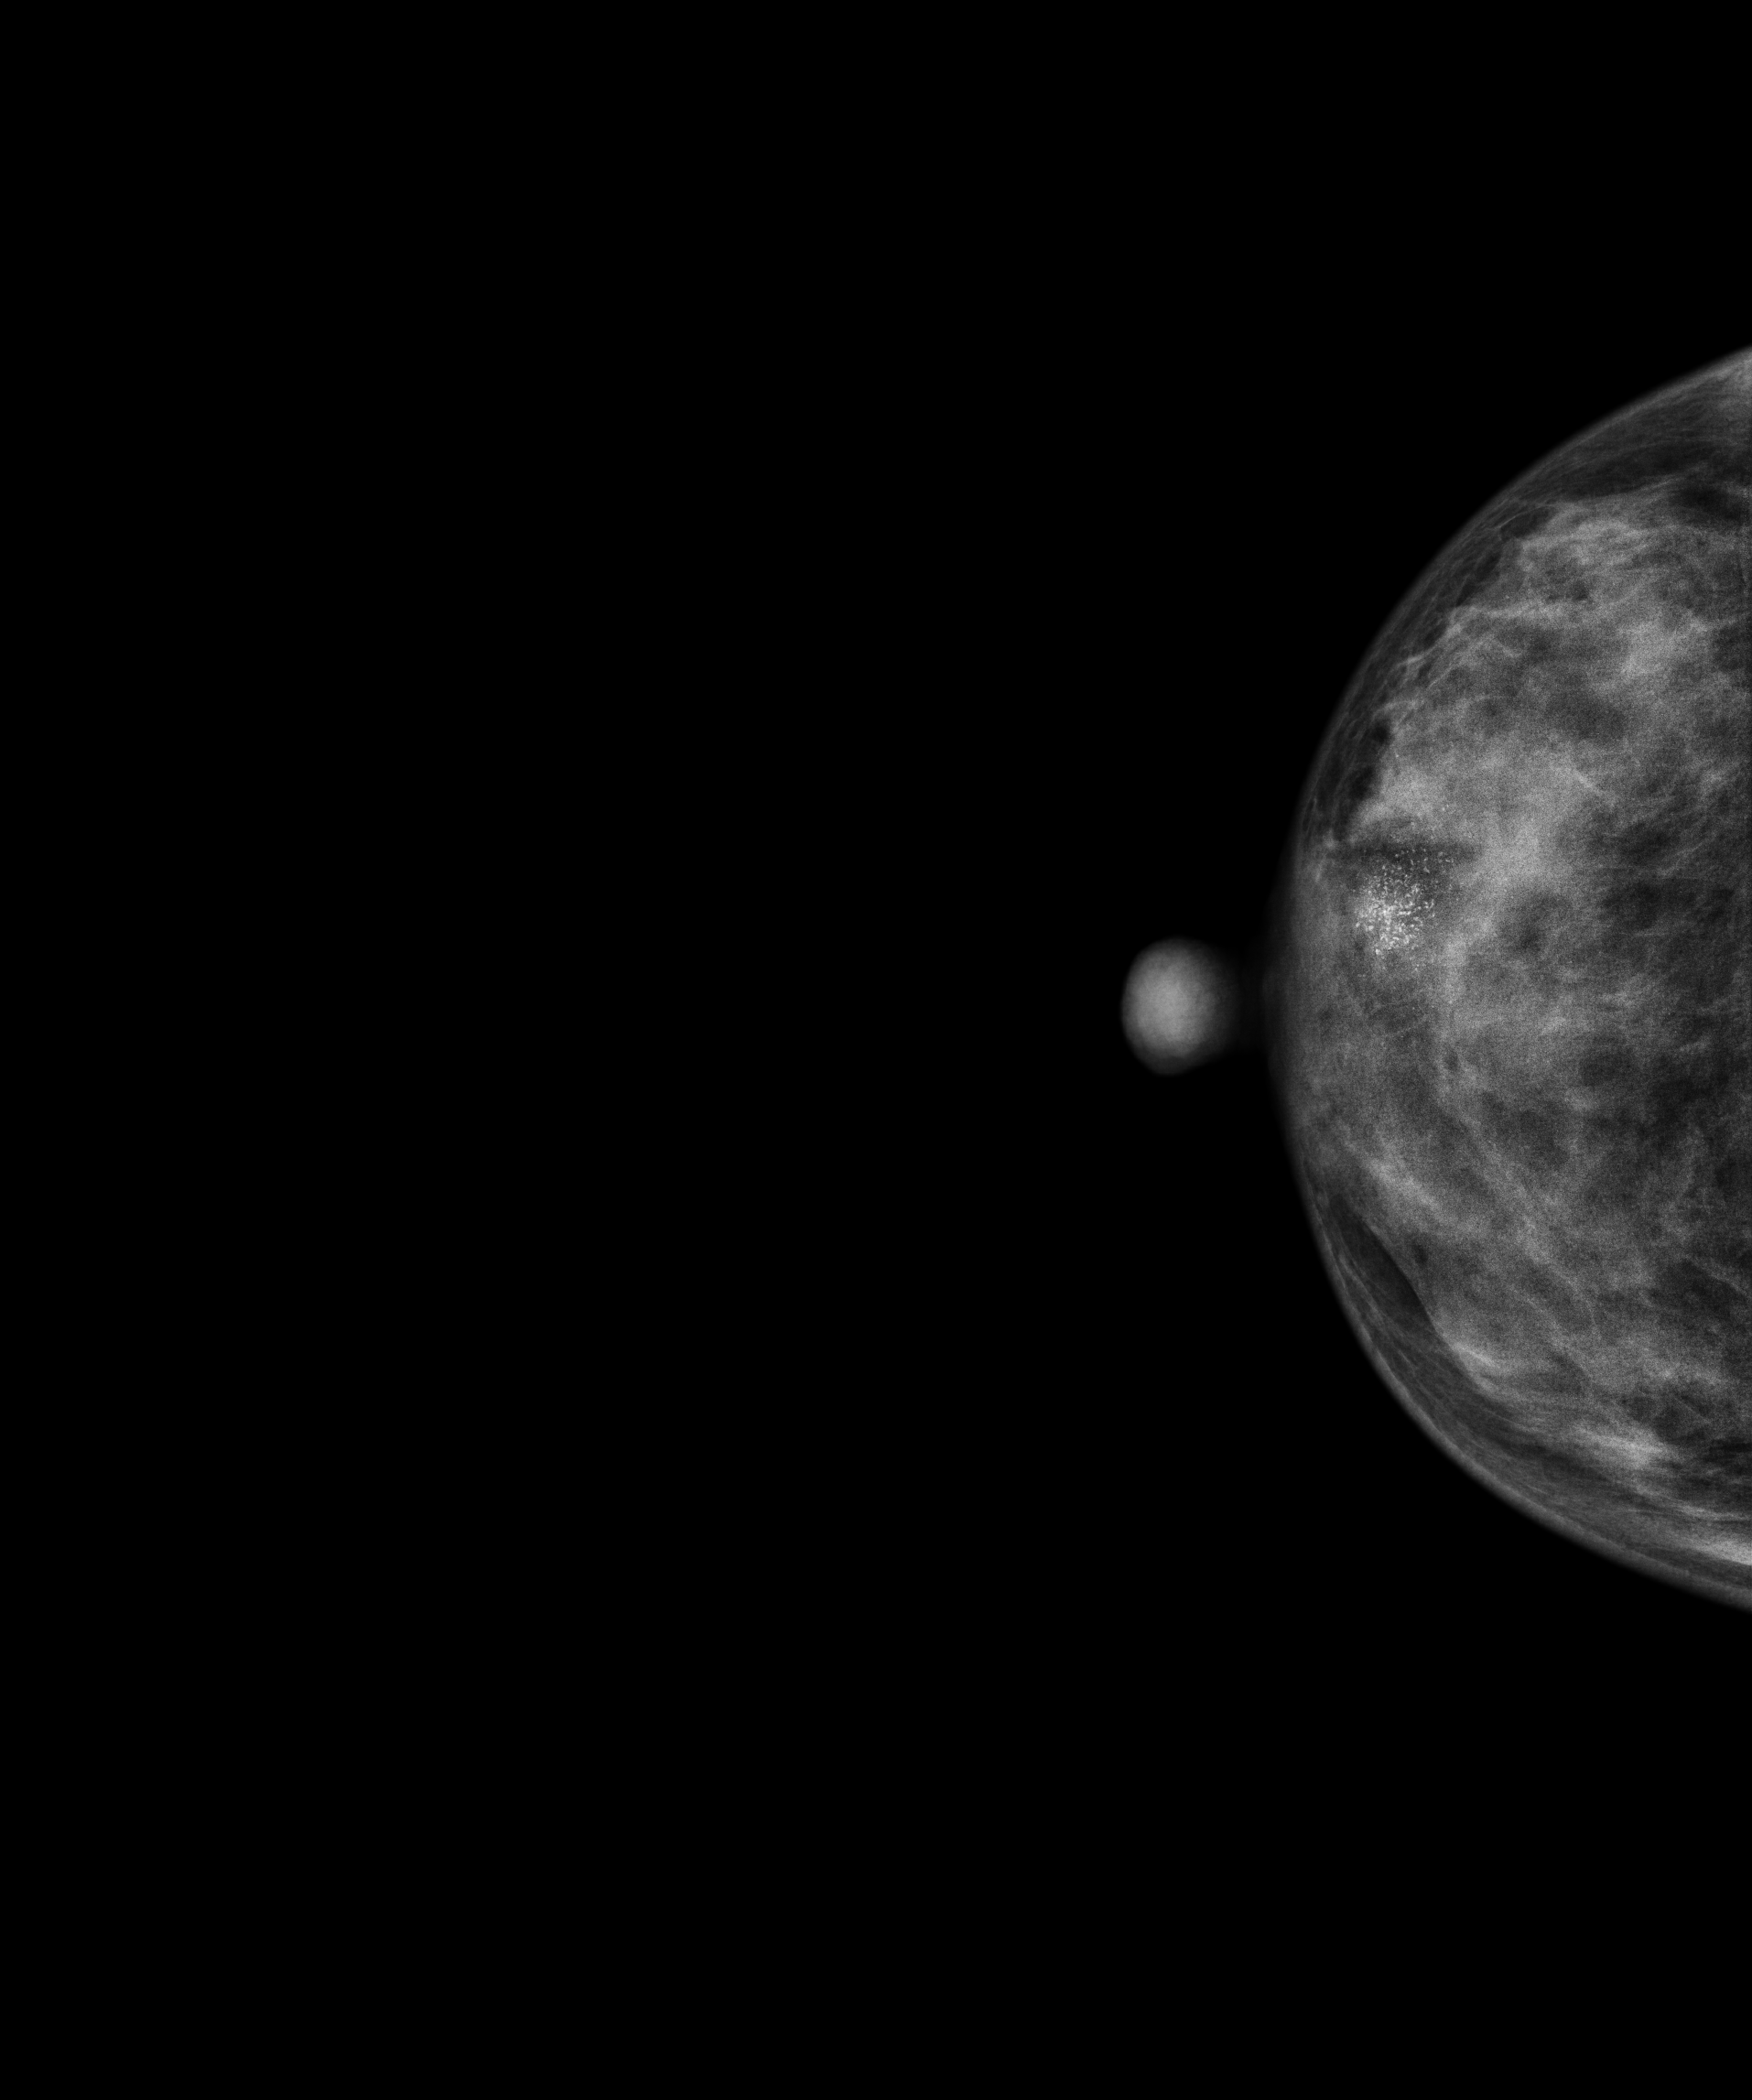
Digital mammography. Right breast, cranio-caudal projection. 33 y/o patient.
This breast has calcifications, biopsy-confirmed malignant. Molecular subtype: luminal B.